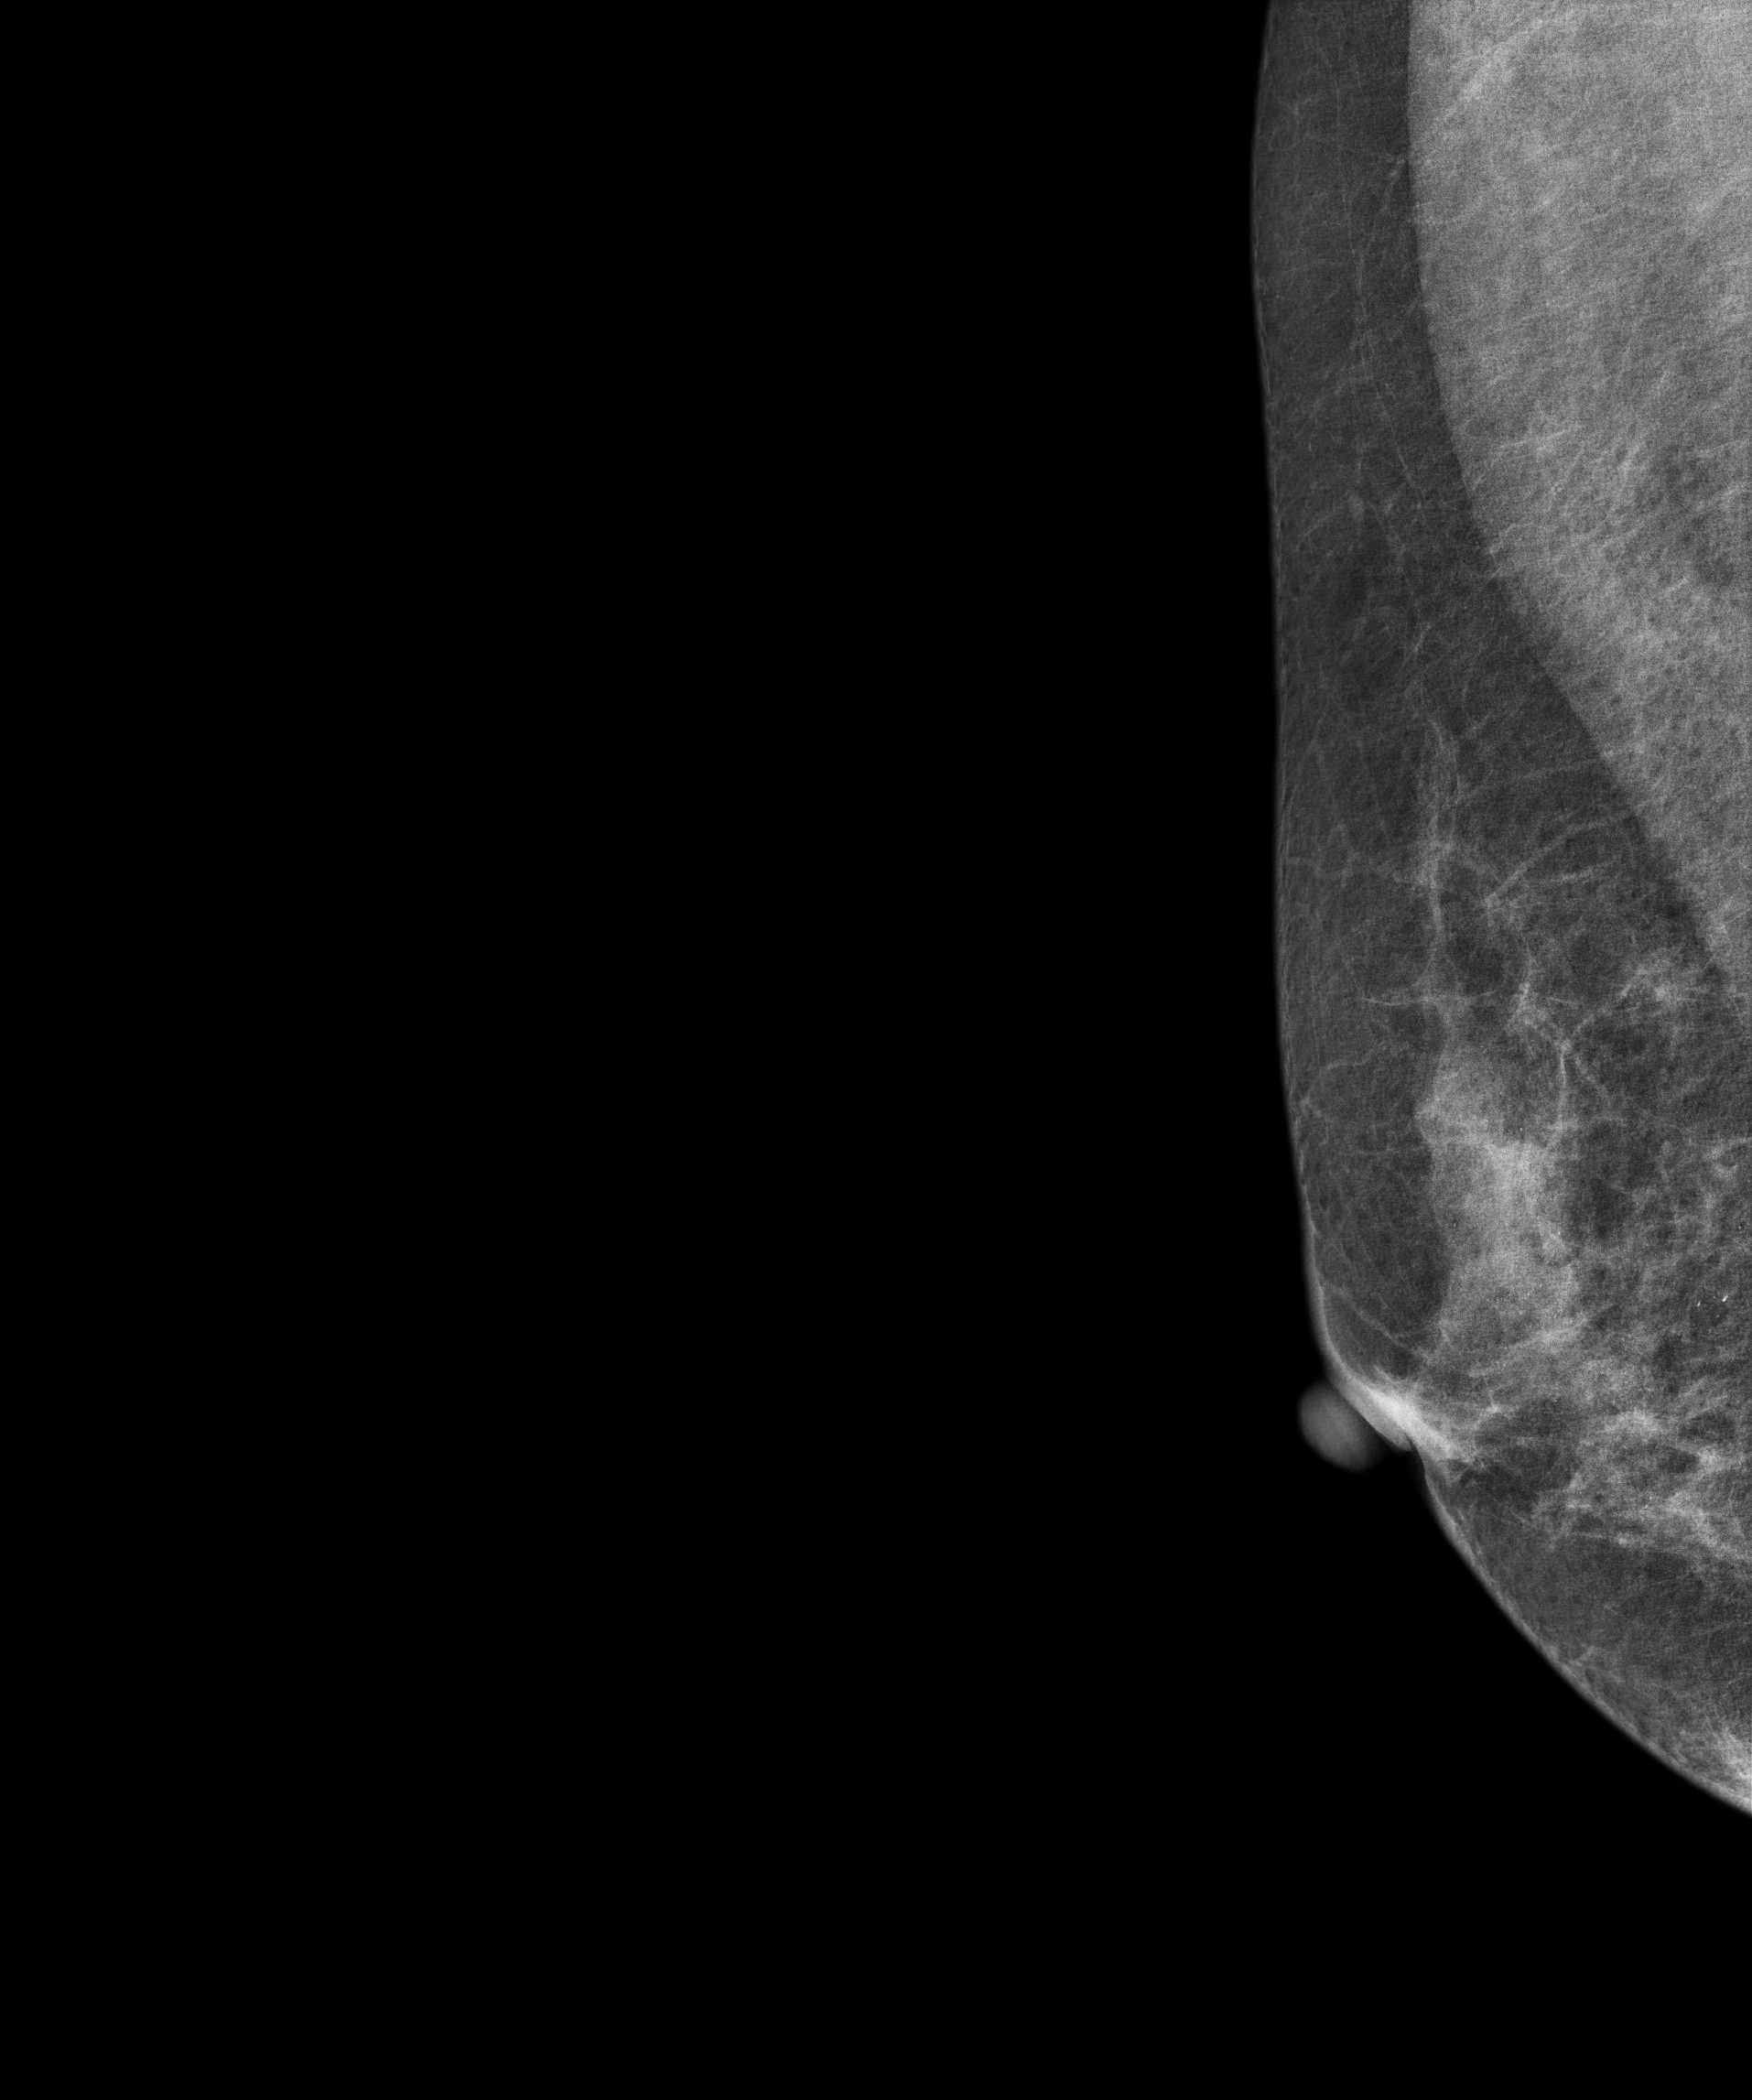
Digital mammography. Right breast, MLO projection. 54 y/o patient.
This breast has calcifications, biopsy-confirmed benign.